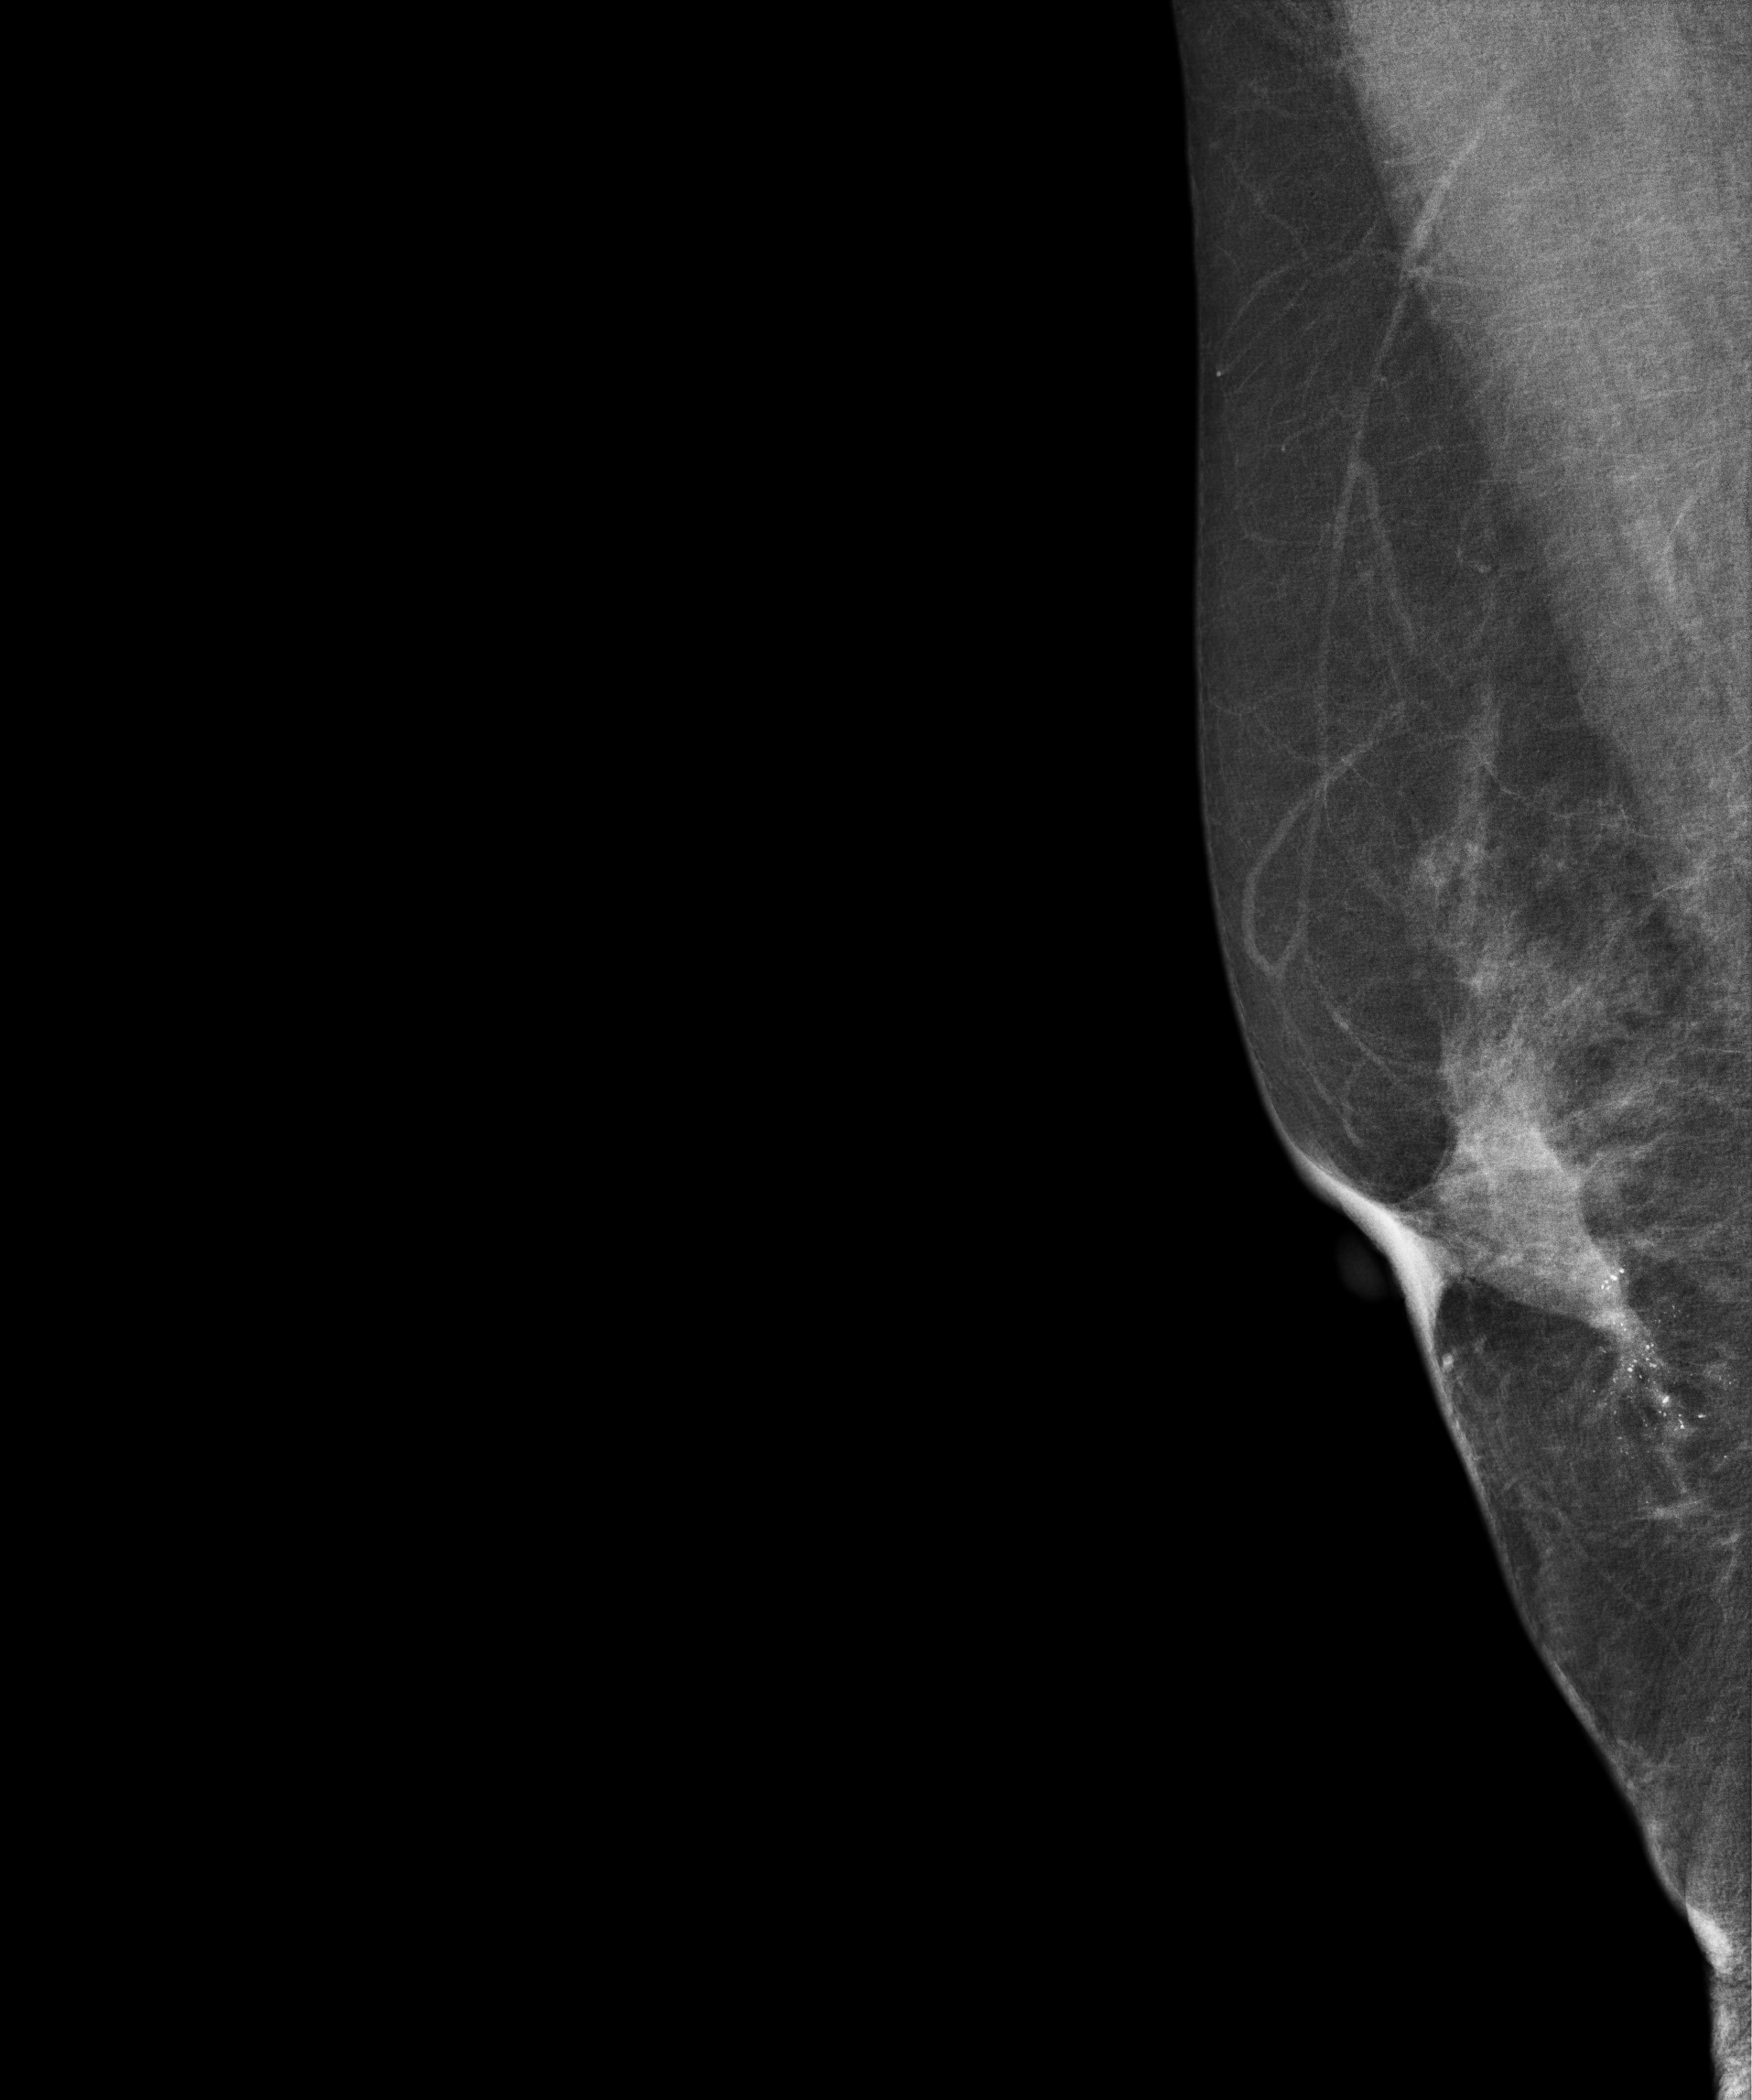
Right-breast mammogram, medio-lateral oblique. Patient age 69.
This breast has calcifications, biopsy-proven malignant. Molecular subtype: luminal B.